Mammogram, right breast, cranio-caudal view. 28-year-old patient.
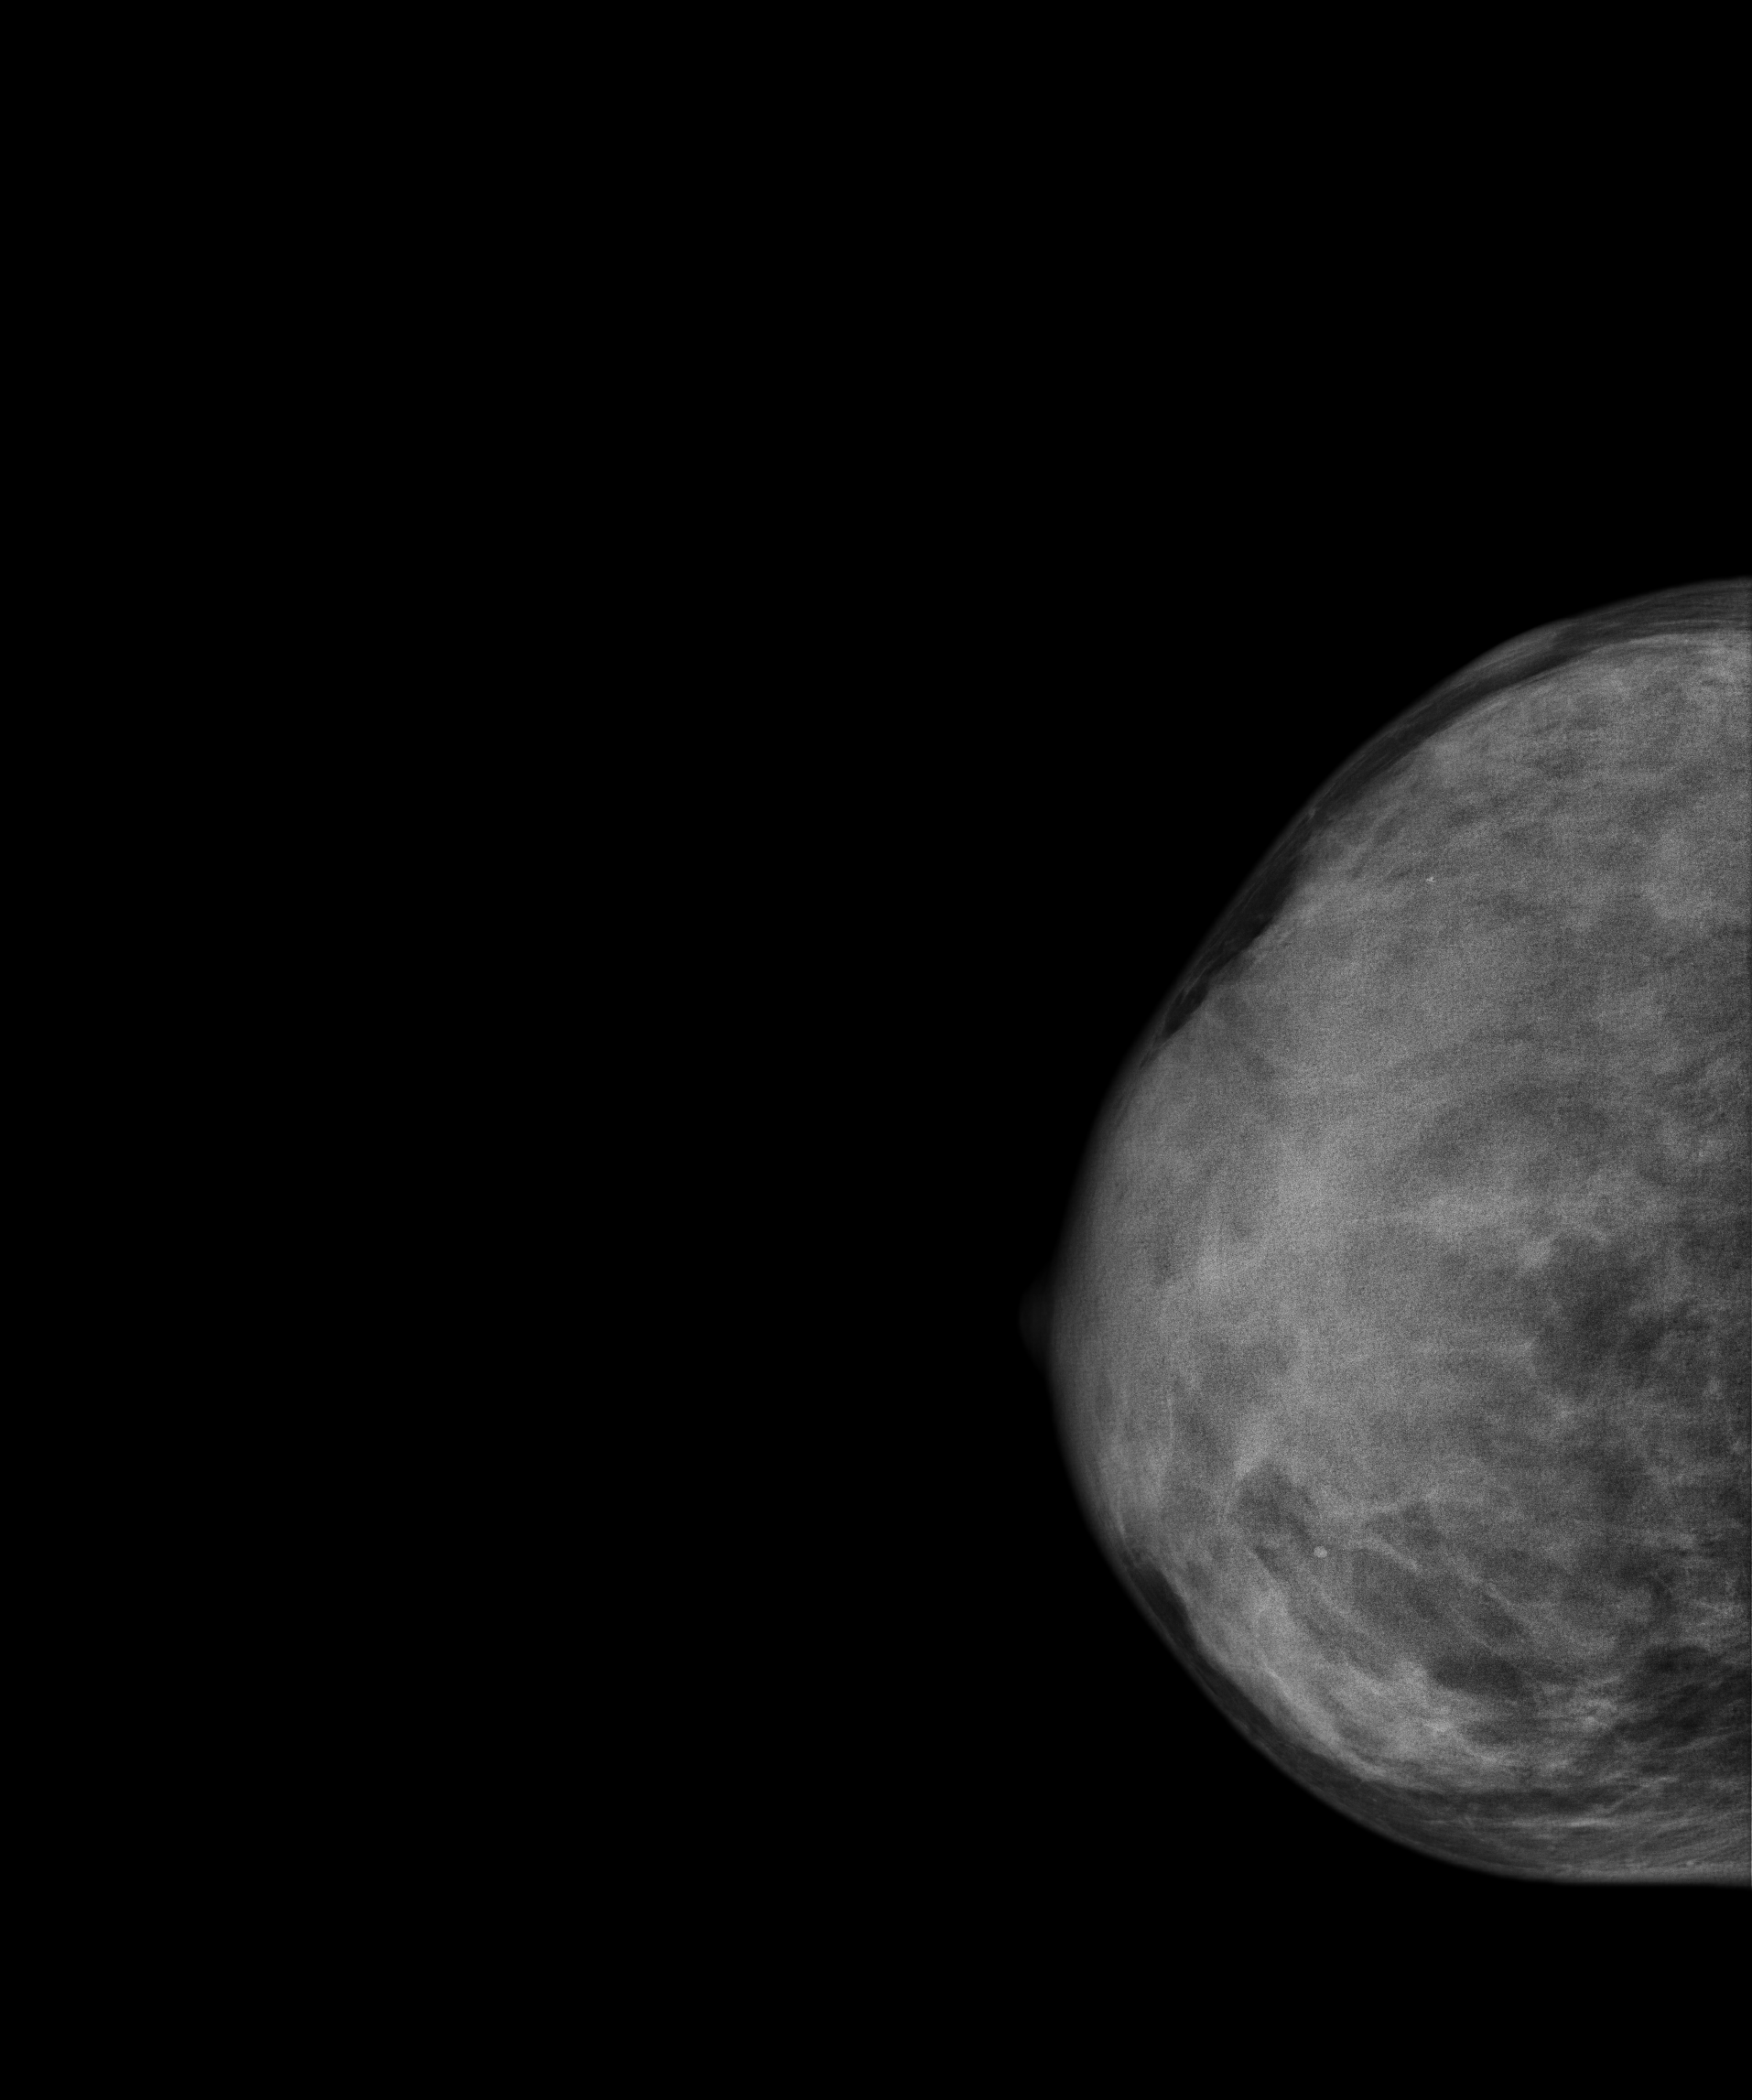
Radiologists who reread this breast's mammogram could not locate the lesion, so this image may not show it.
This breast has a mass, pathology-confirmed benign.